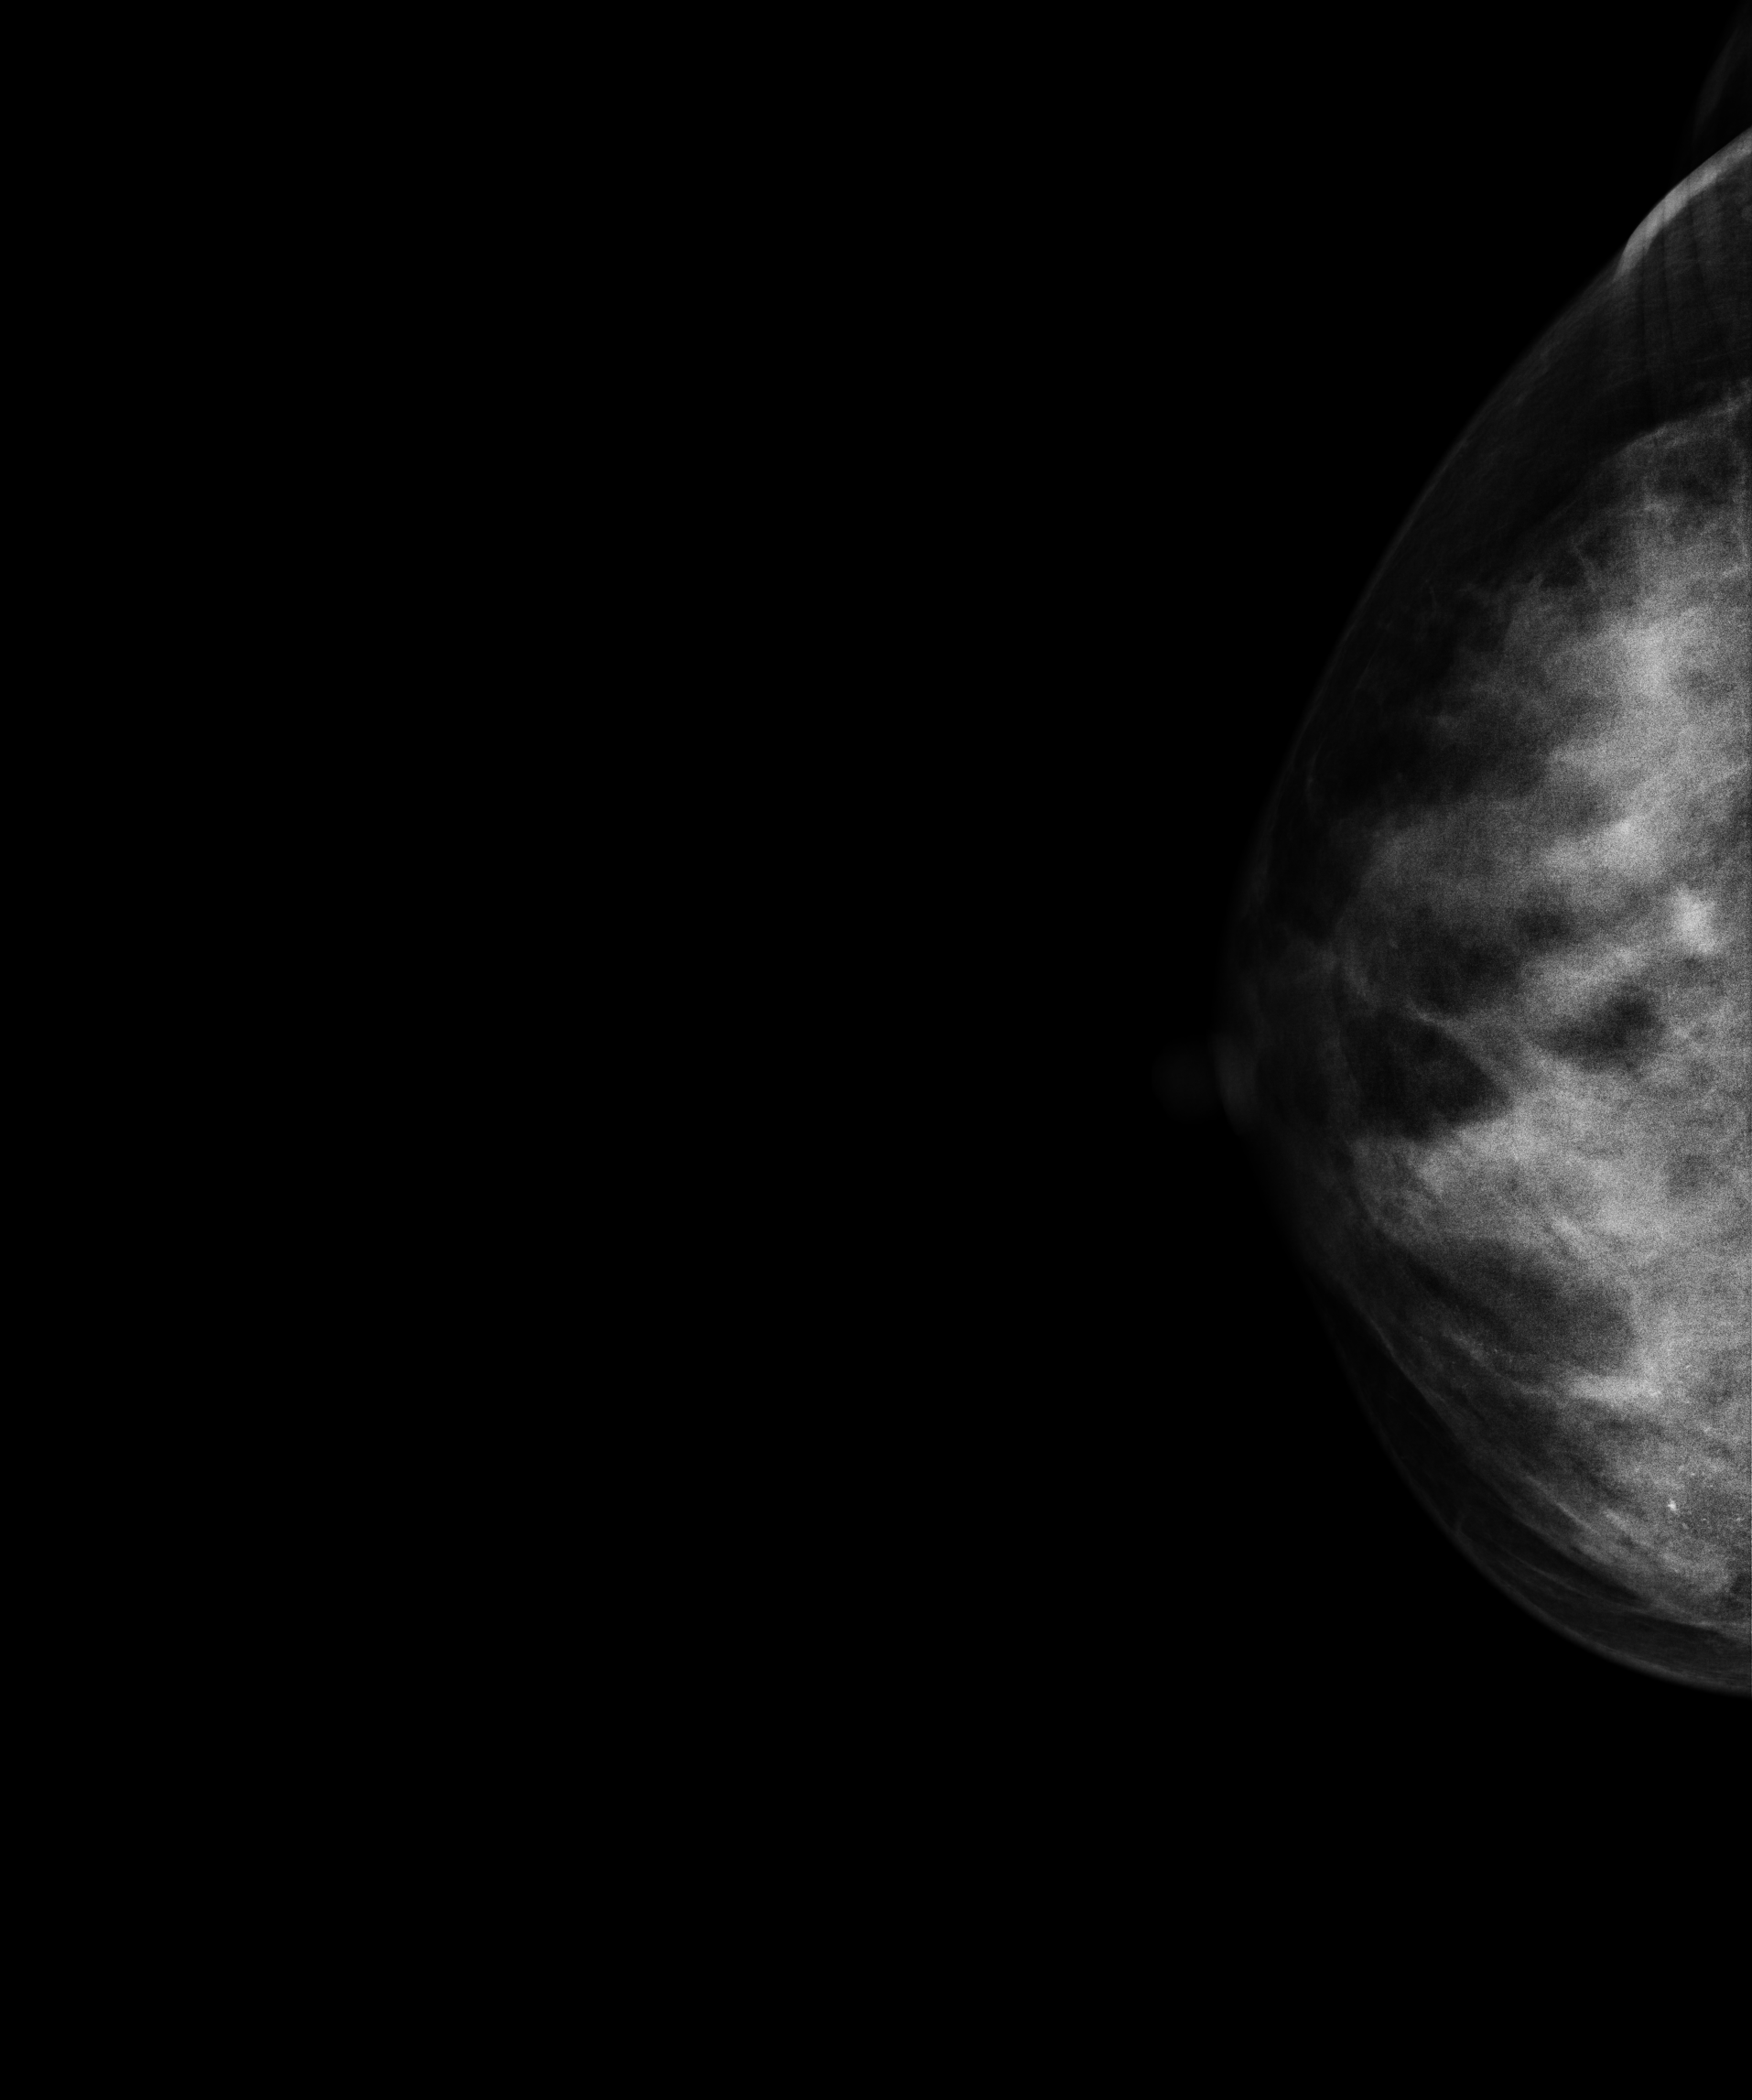
Mammogram, right breast, CC view. 41 y/o patient.
This breast has calcifications, biopsy-confirmed malignant. Molecular subtype: luminal A.